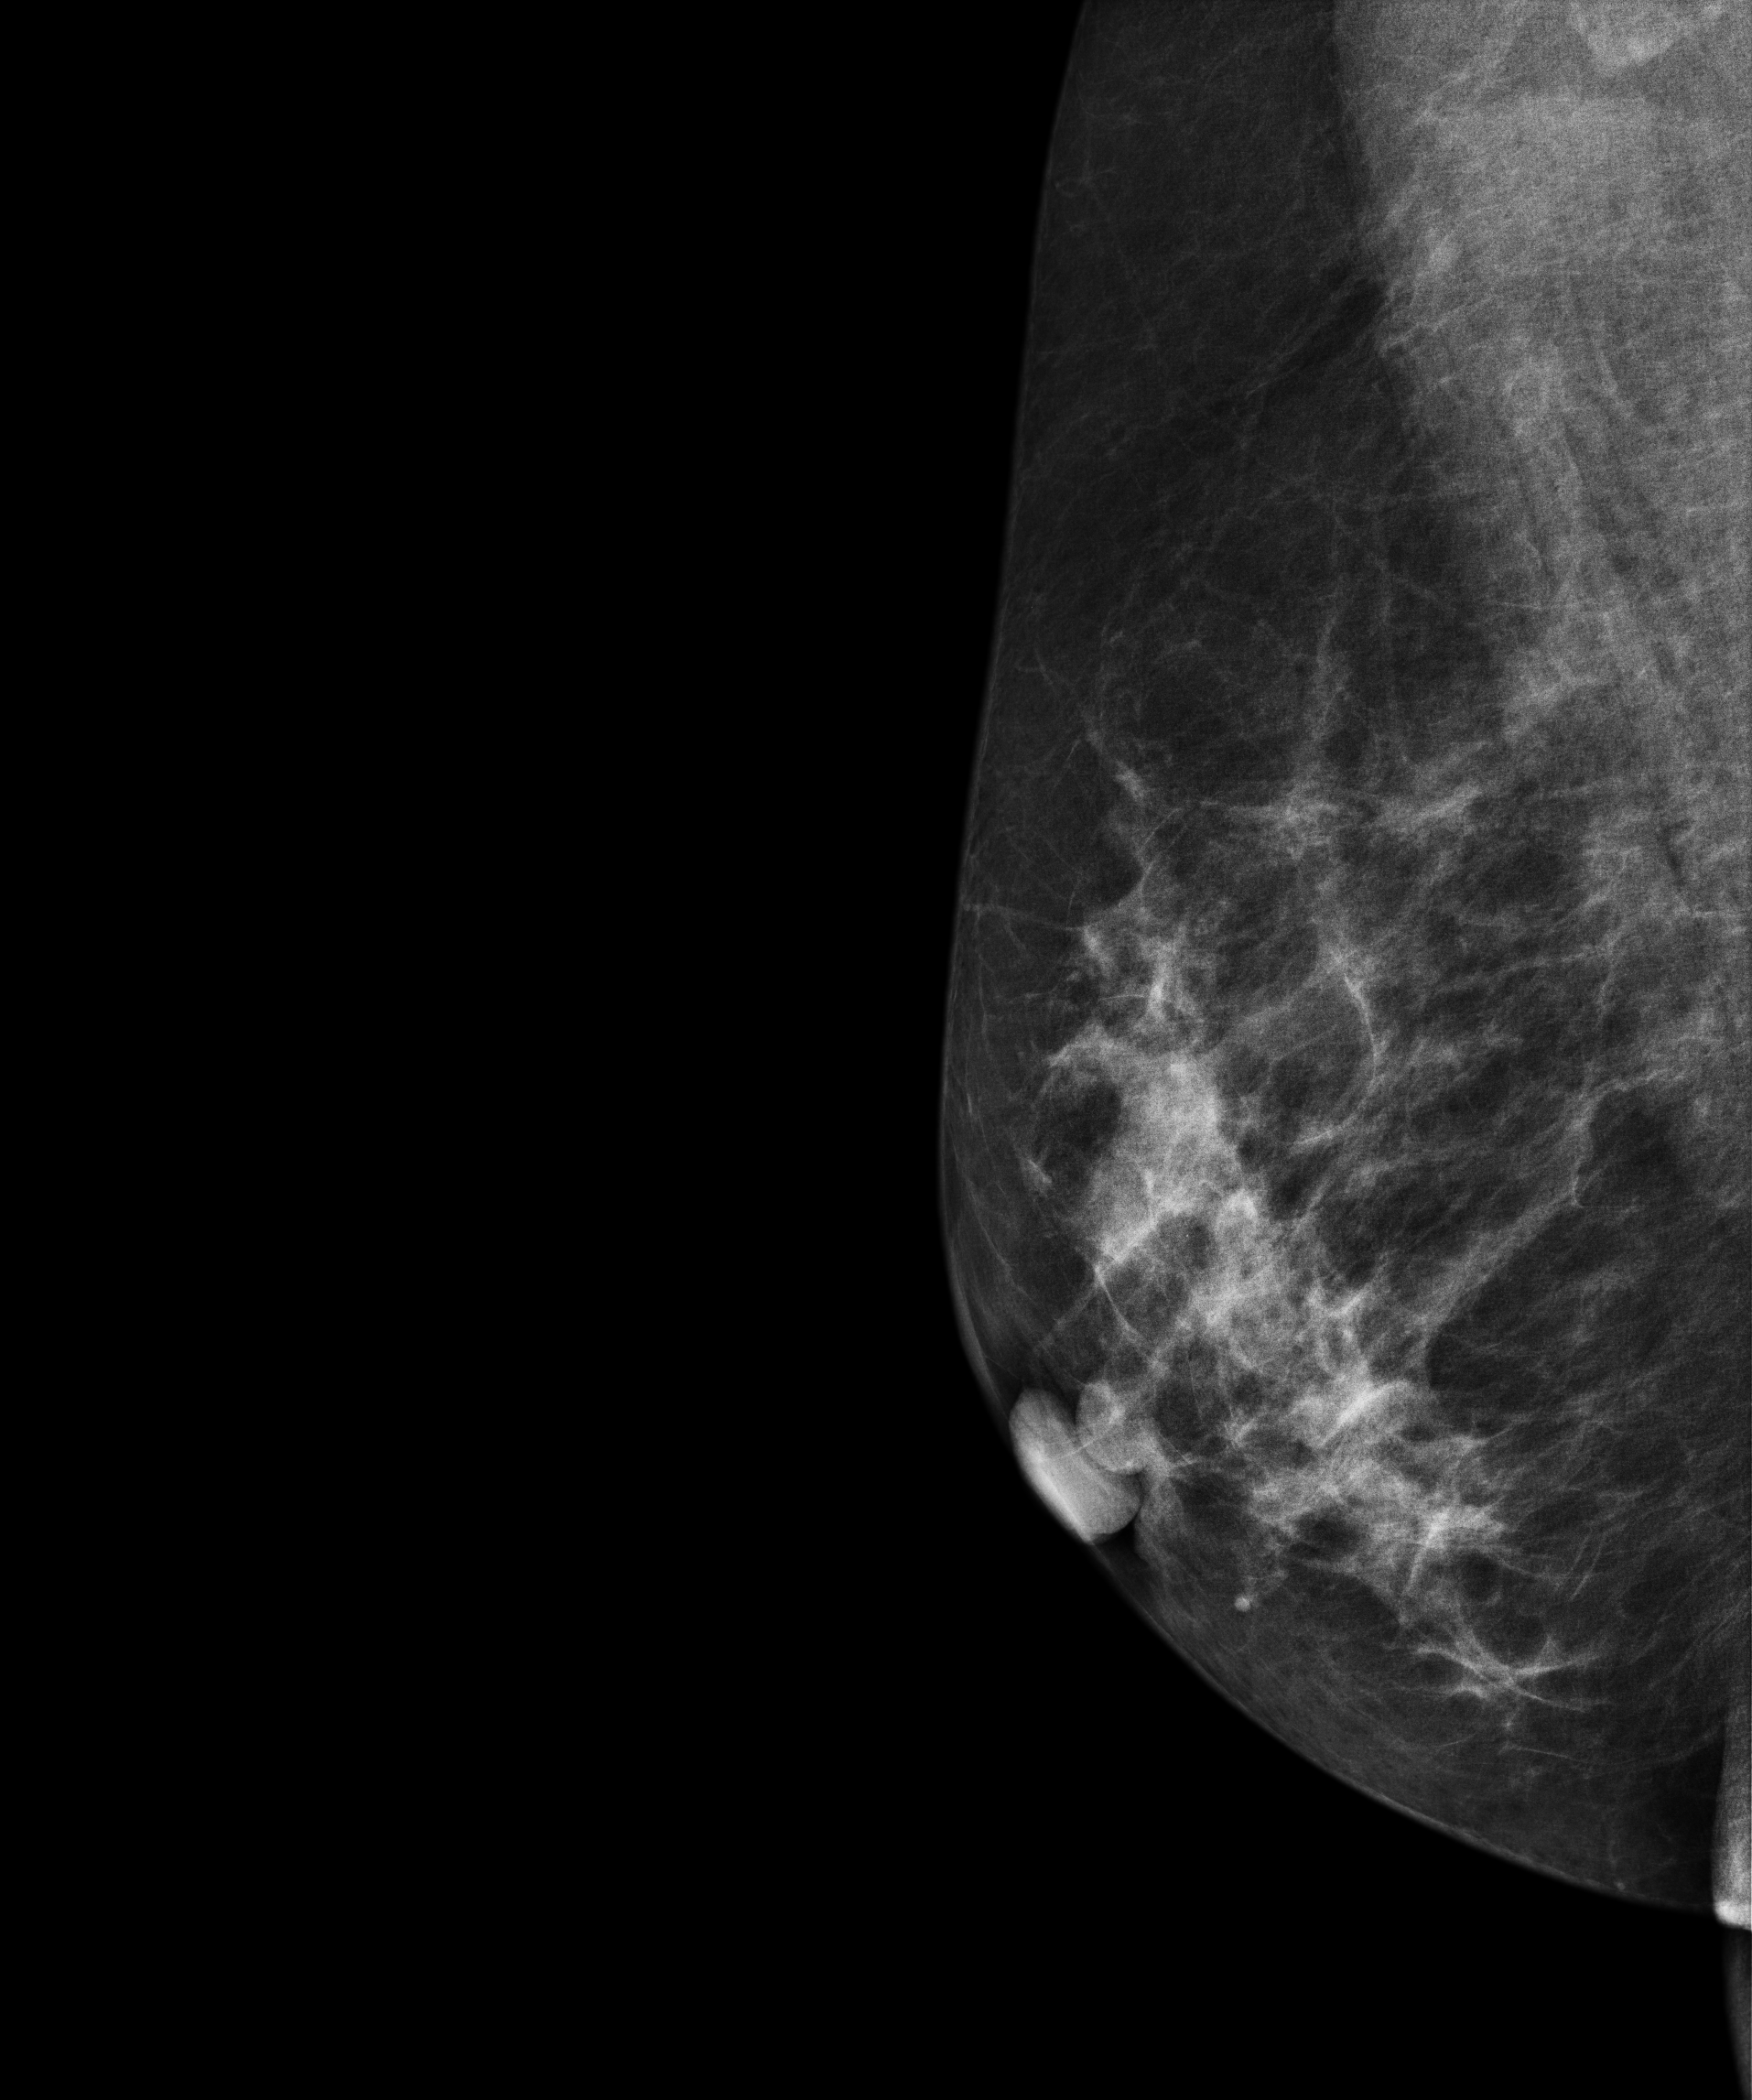
MLO mammogram of the right breast. 59 y/o patient.
Contralateral breast — no documented abnormality on this side.